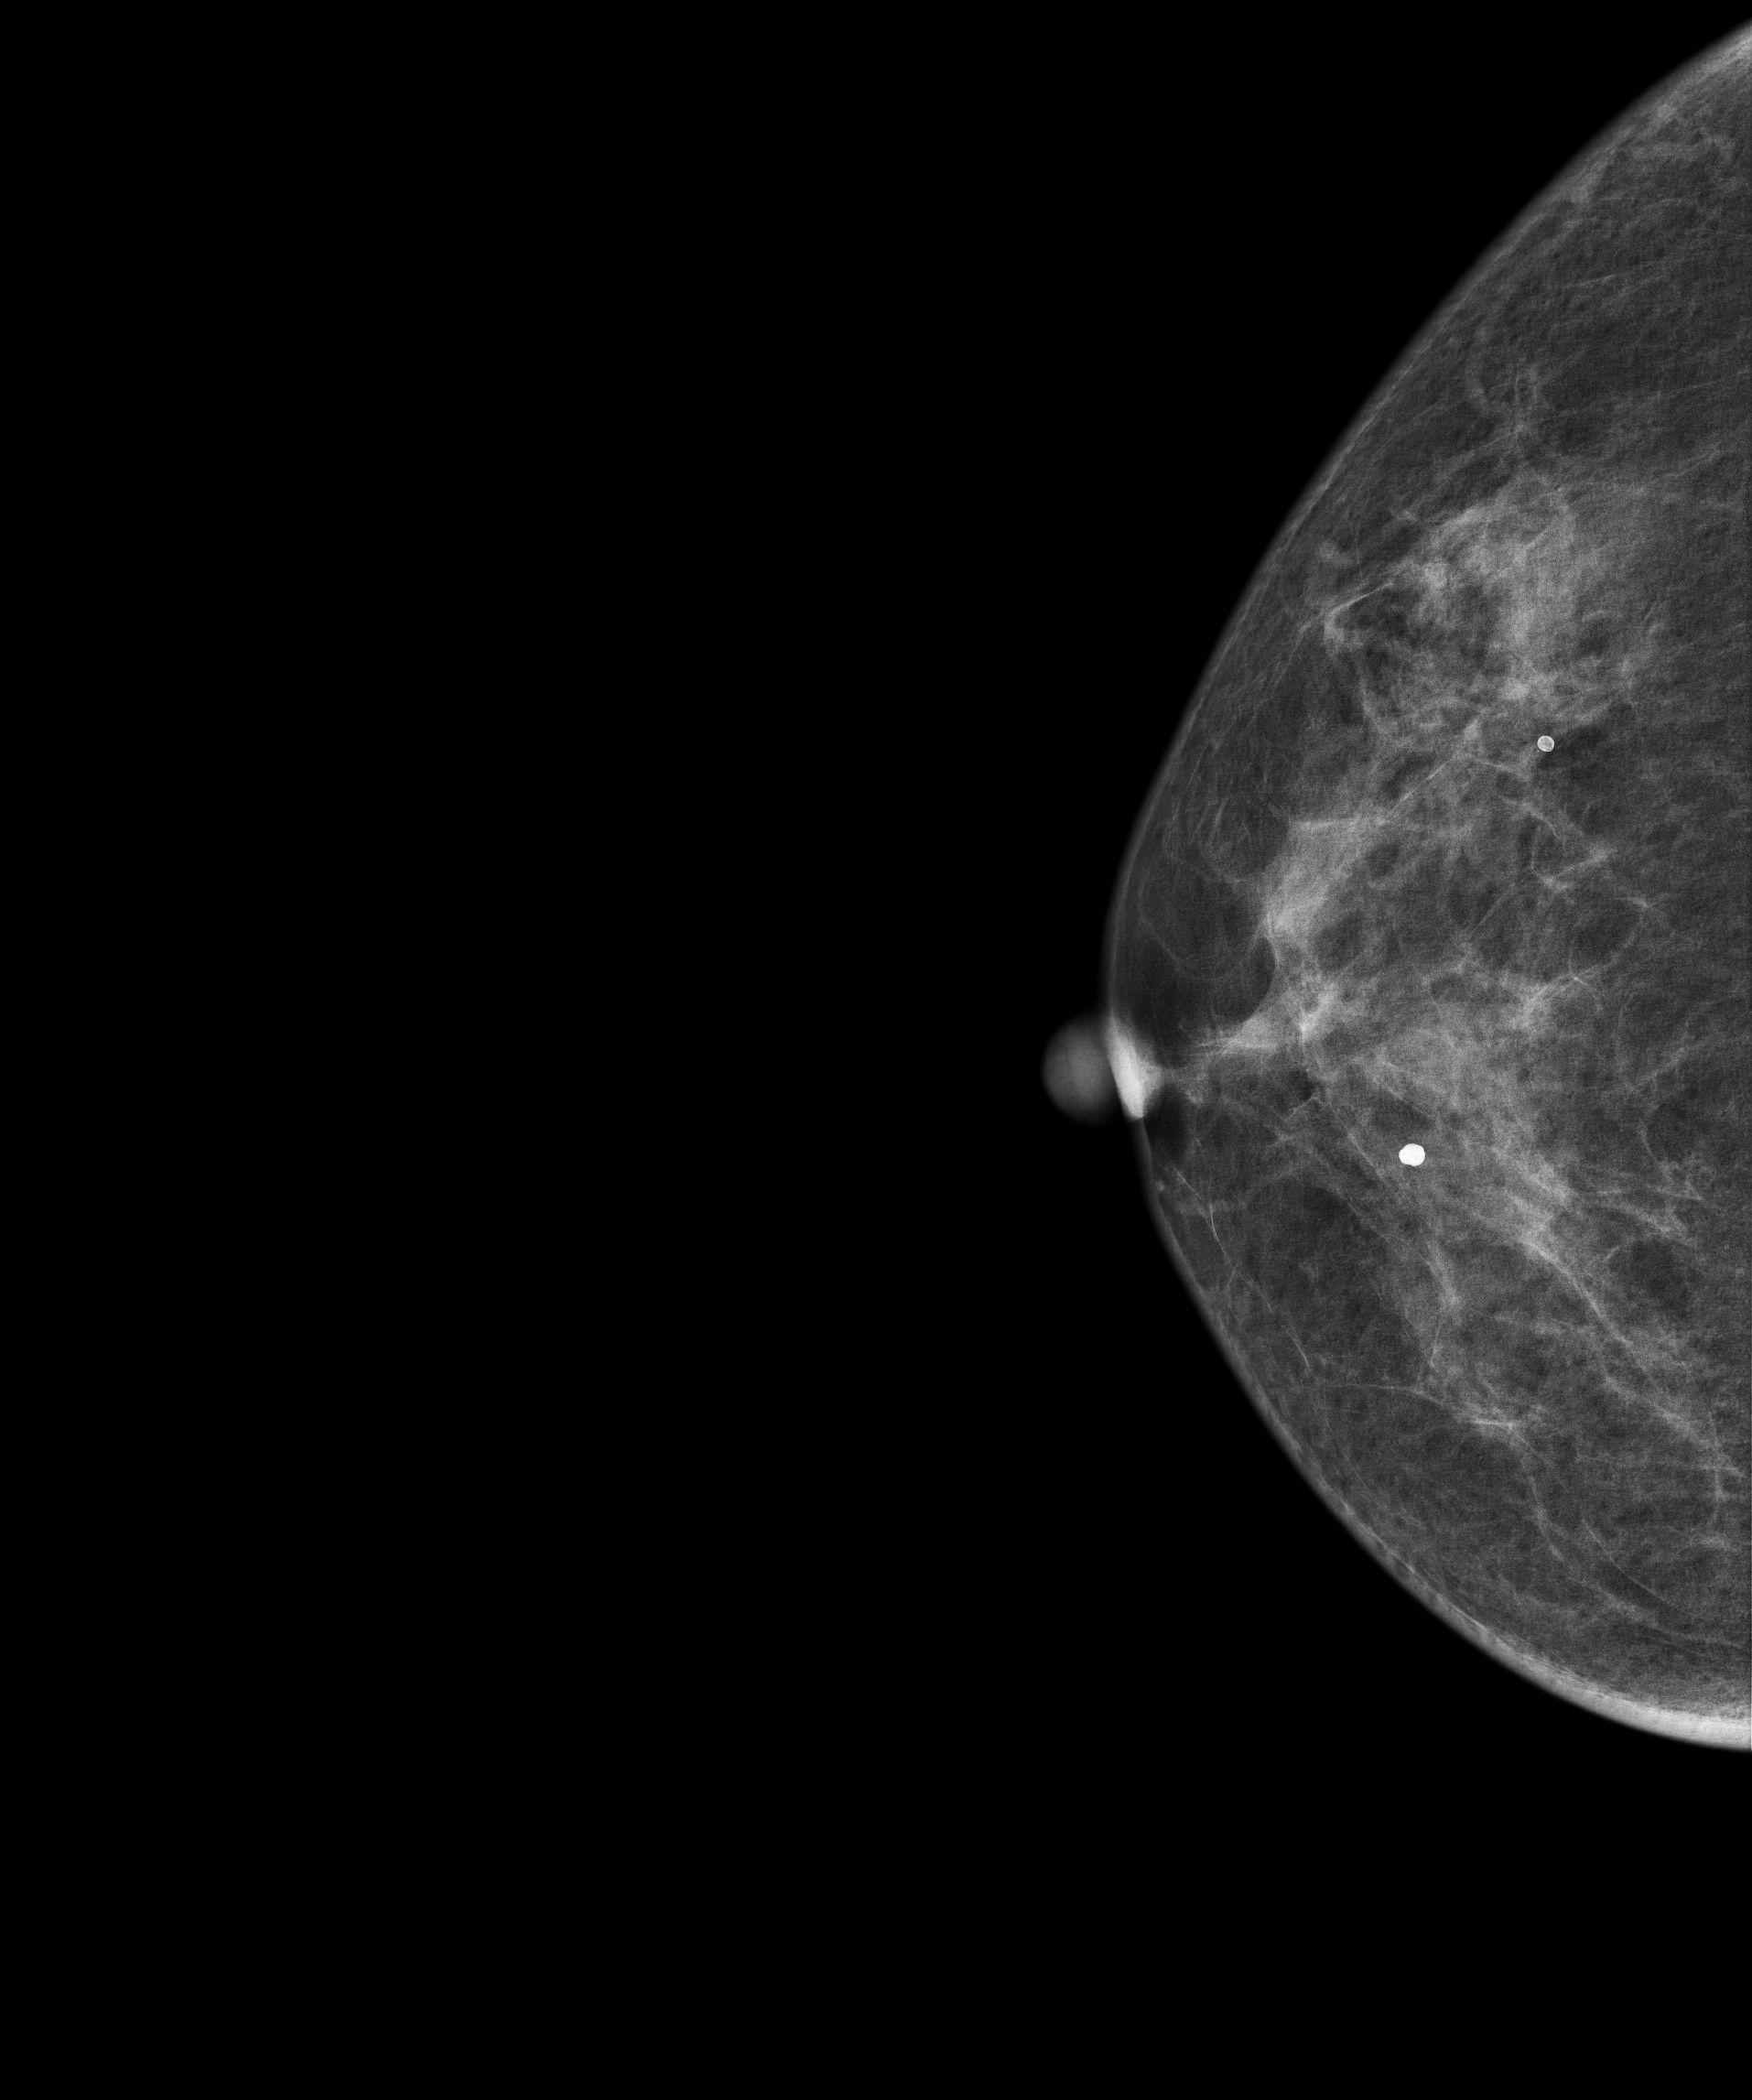
Right-breast mammogram, CC. Patient age 54.
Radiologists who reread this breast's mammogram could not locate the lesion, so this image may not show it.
This breast has a mass, biopsy-proven benign.